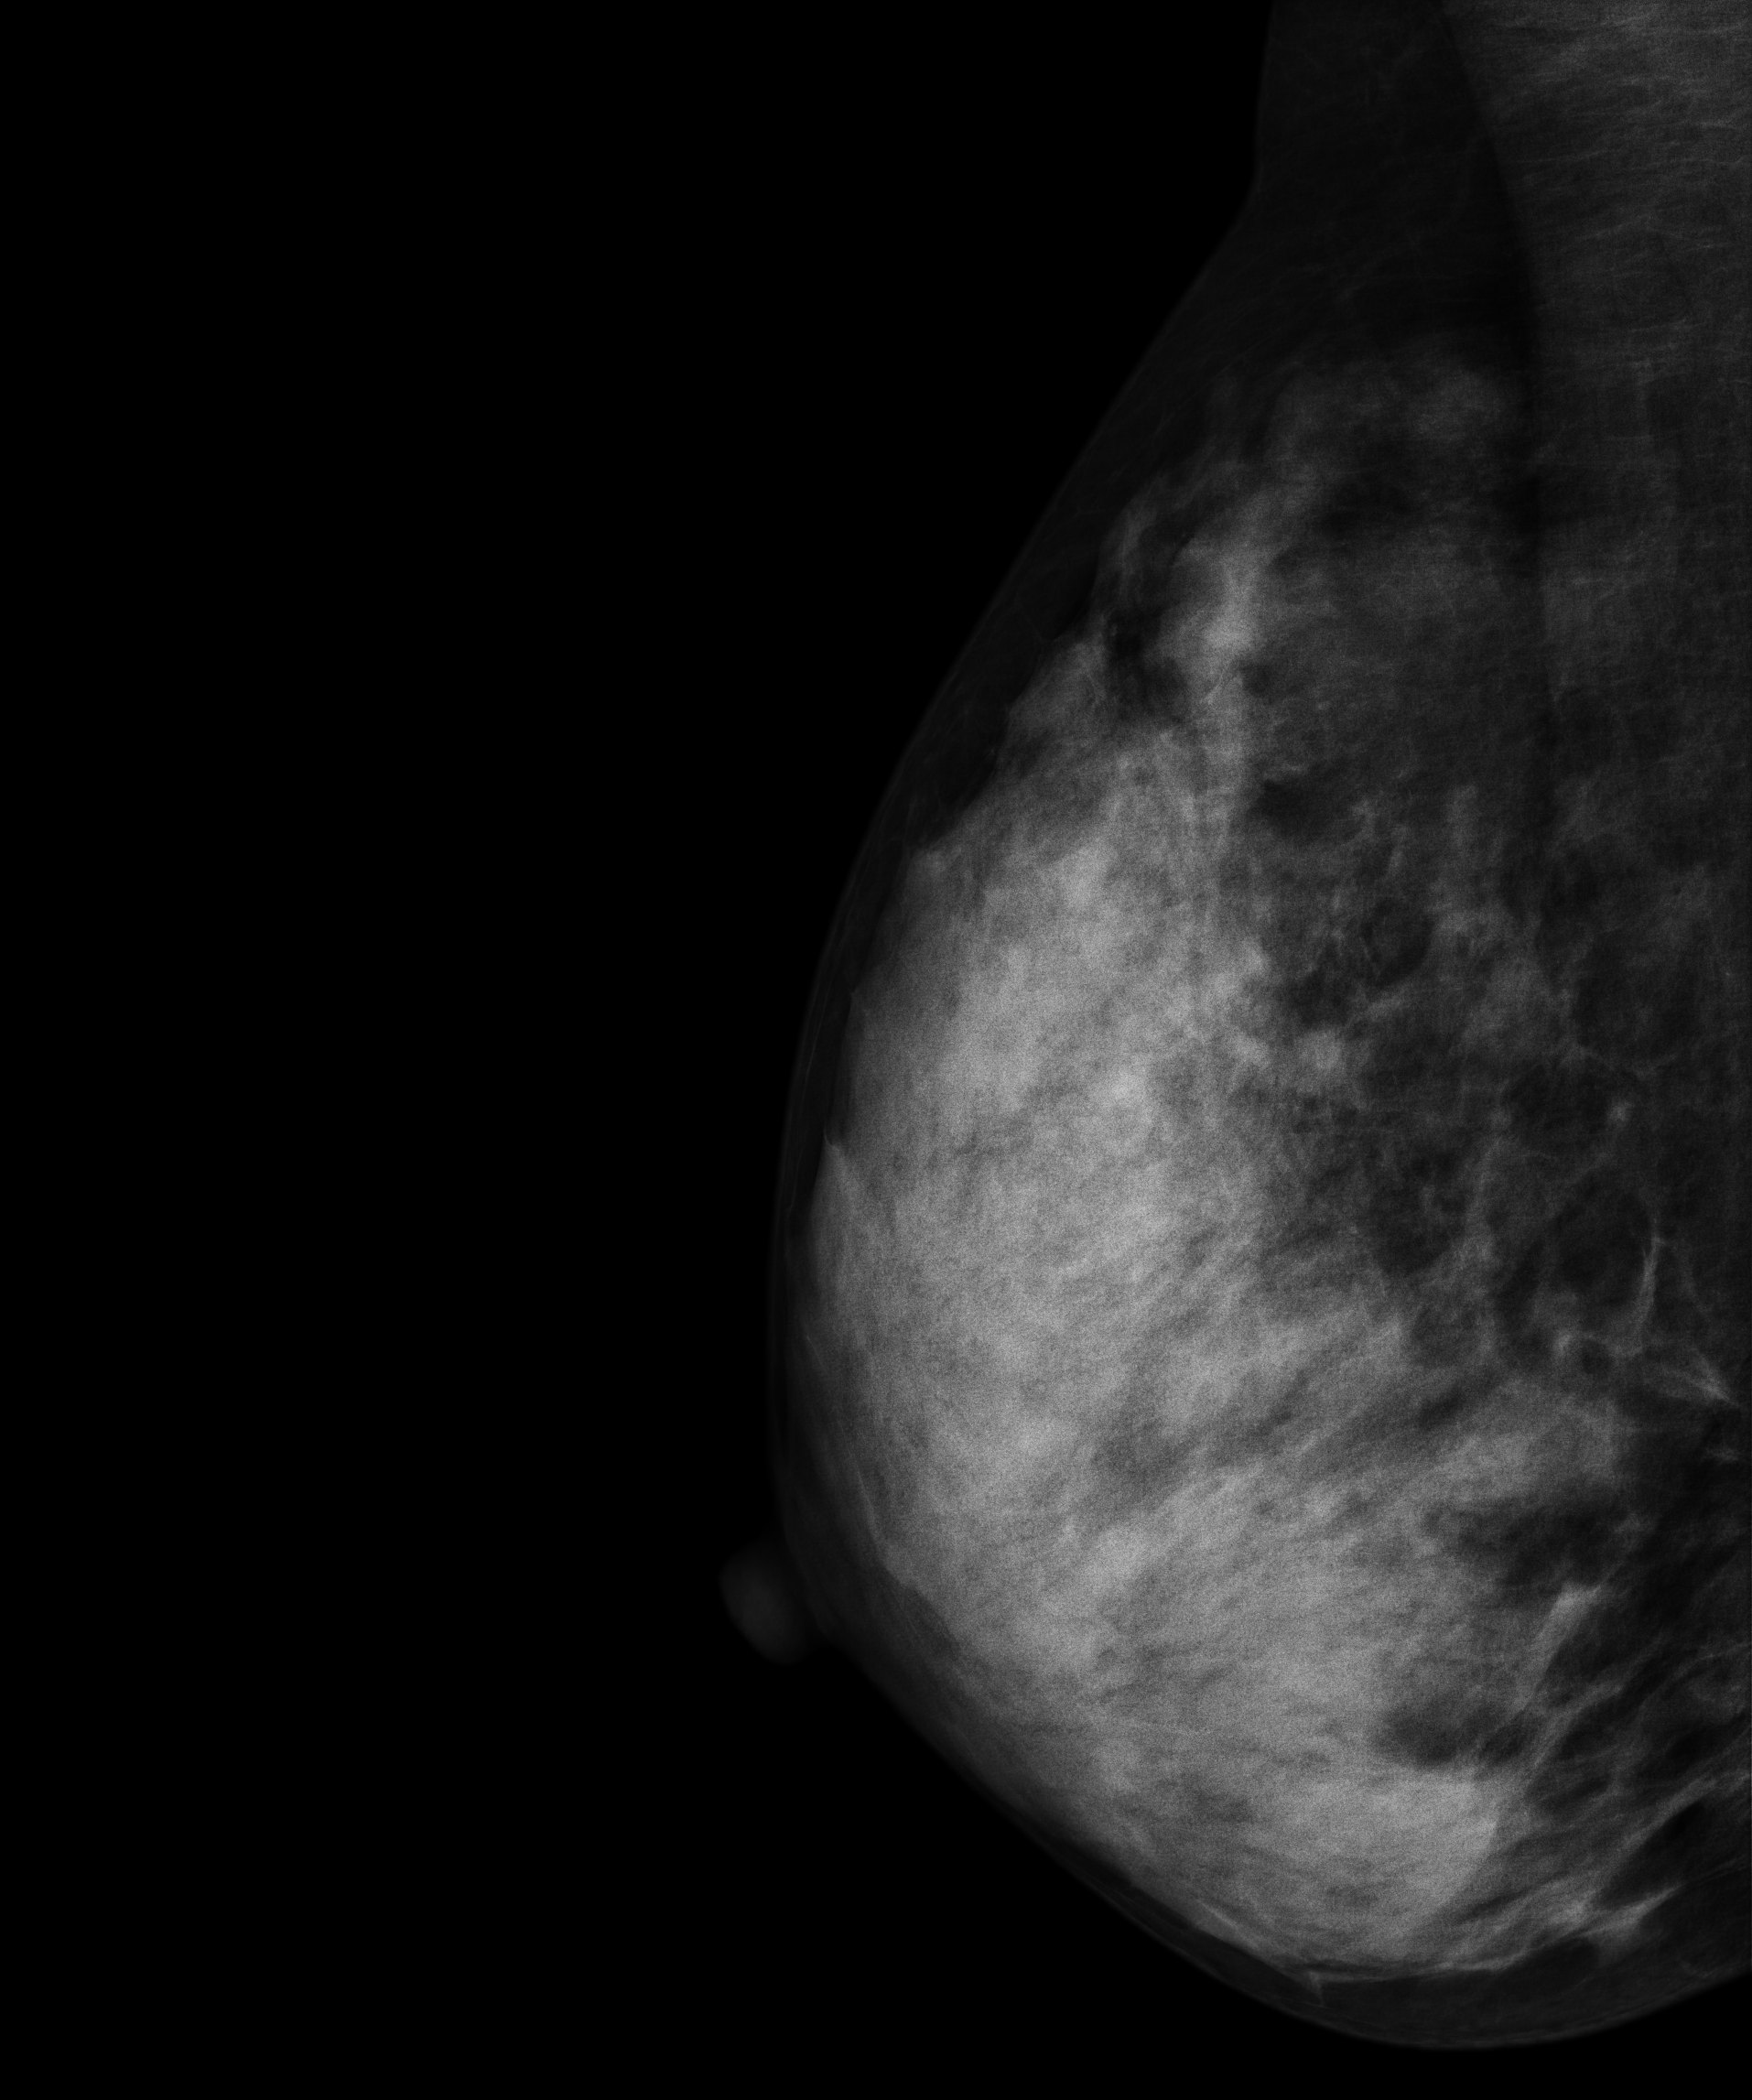
Right-breast mammogram, MLO. 44 y/o patient.
Contralateral breast — no documented abnormality on this side.